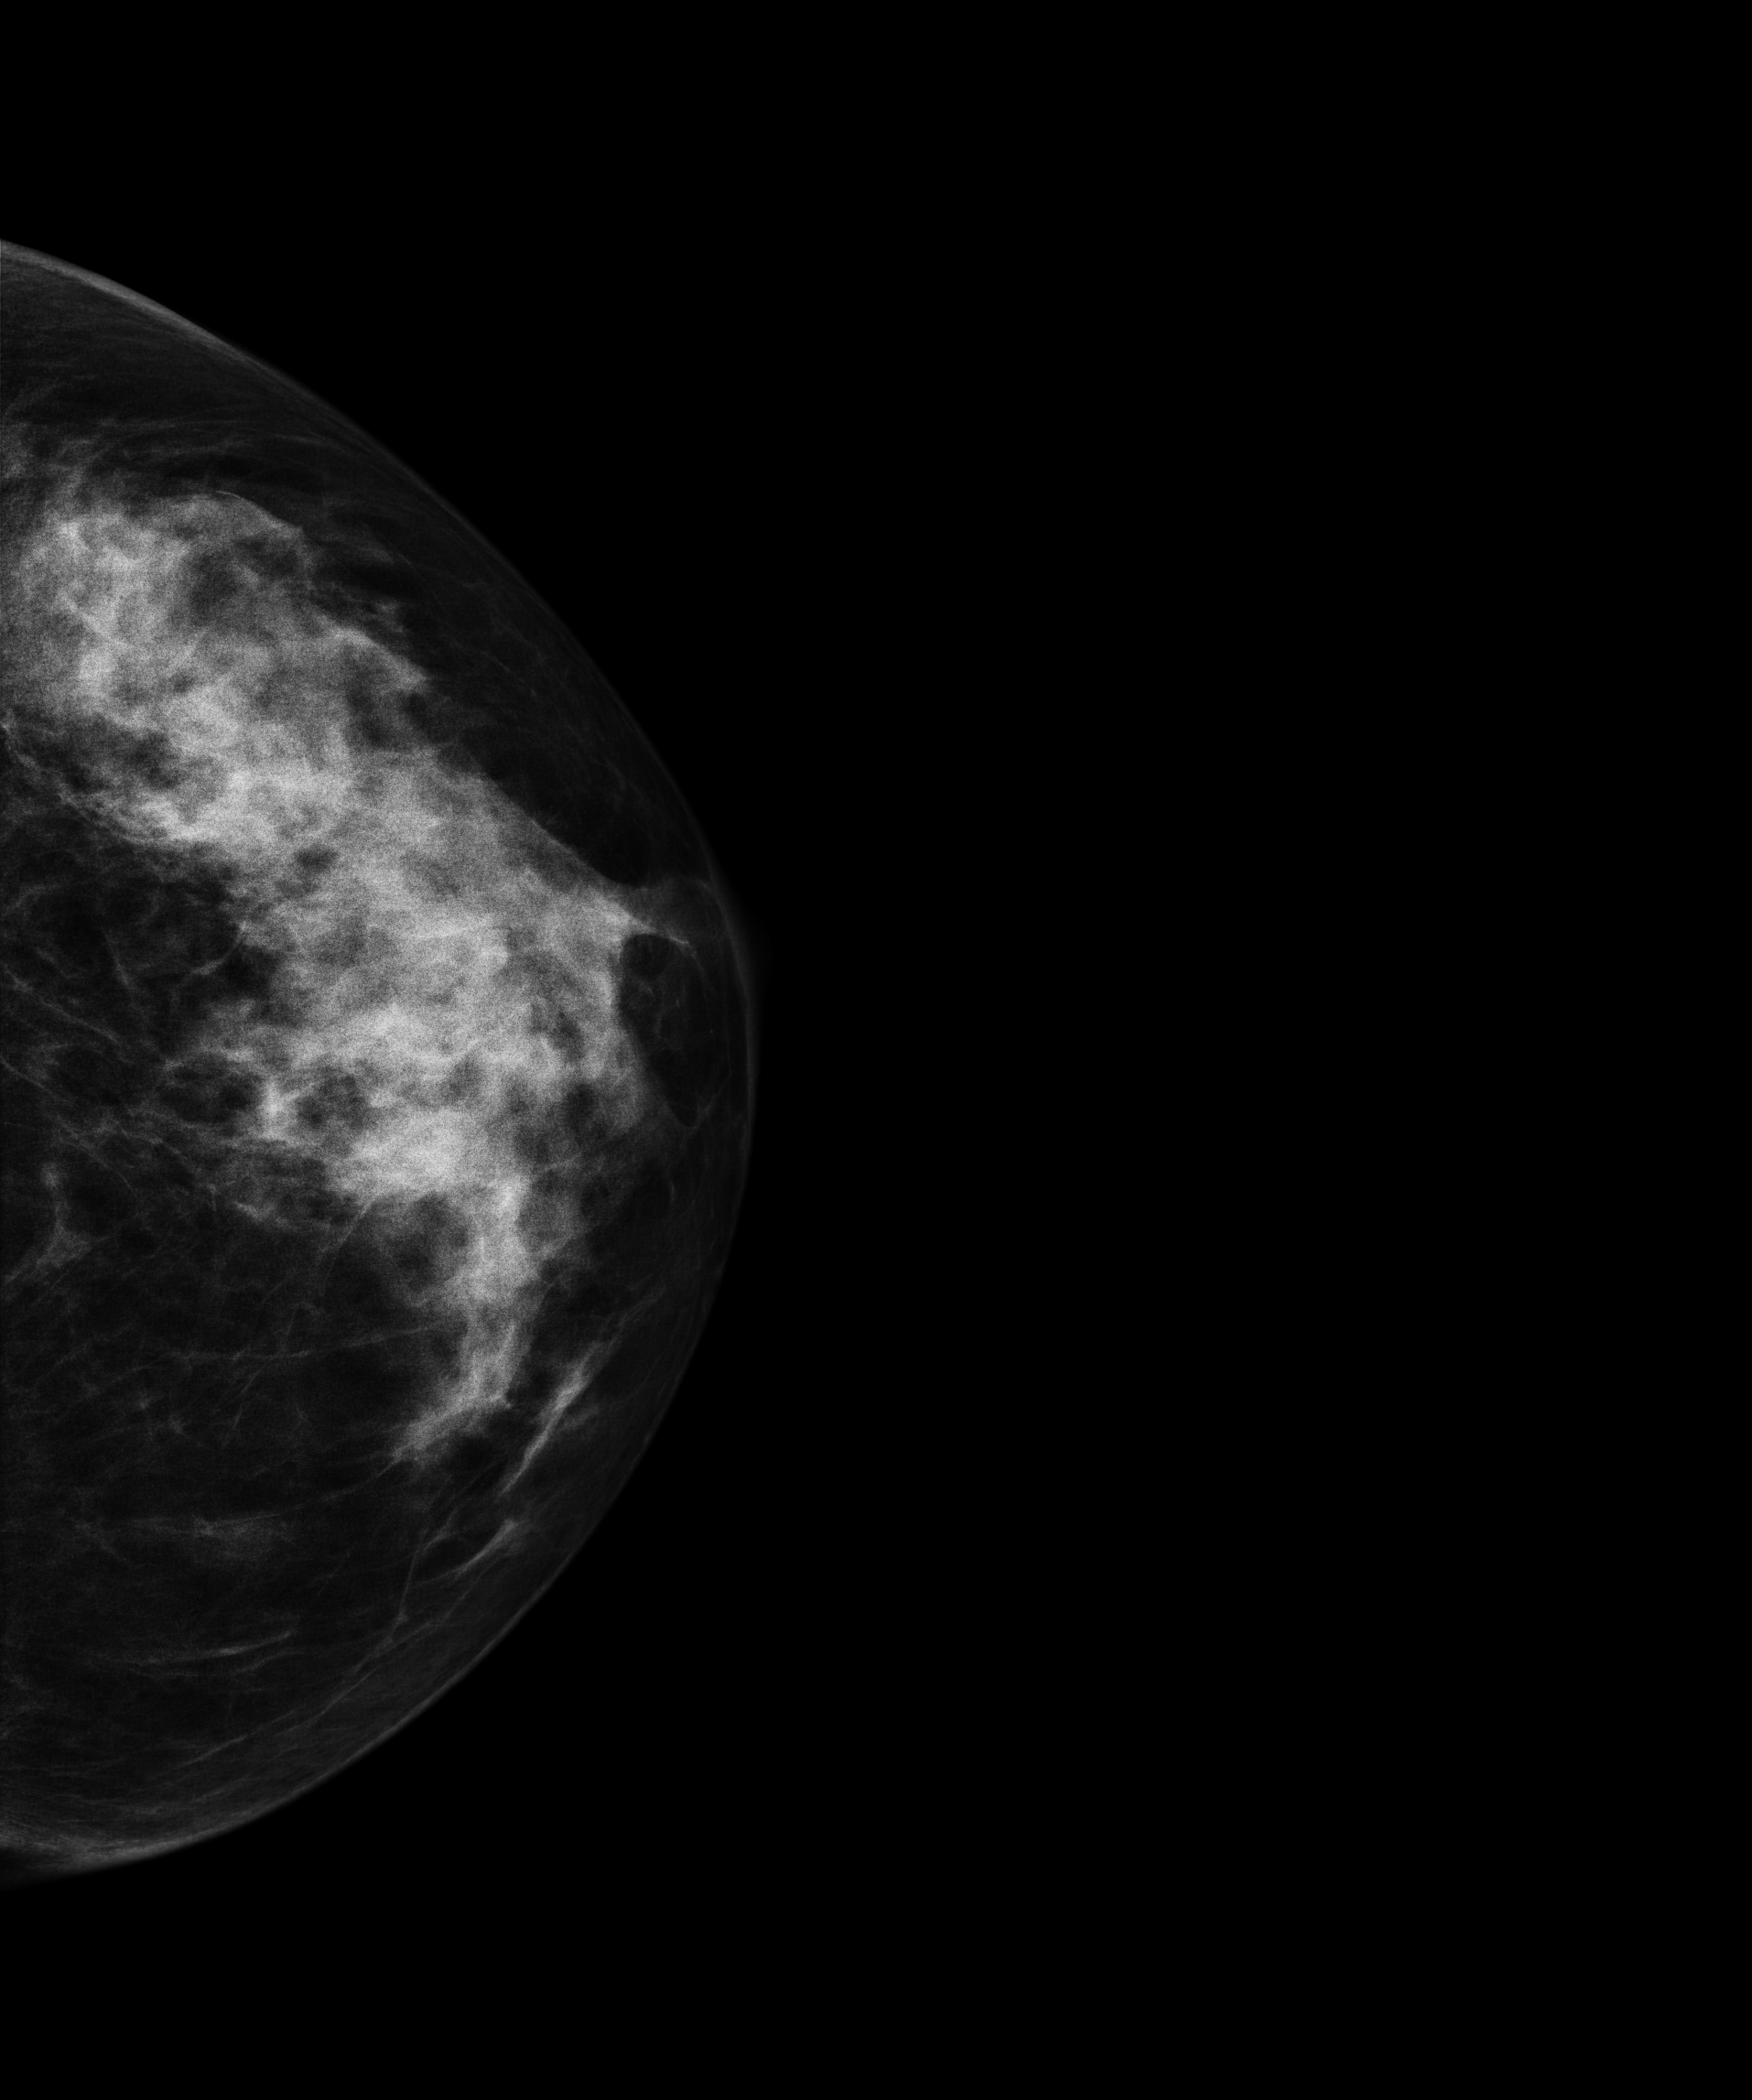
Left-breast mammogram, cranio-caudal. 56 y/o patient.
This breast has a mass, histologically confirmed malignant. Molecular subtype: luminal B.